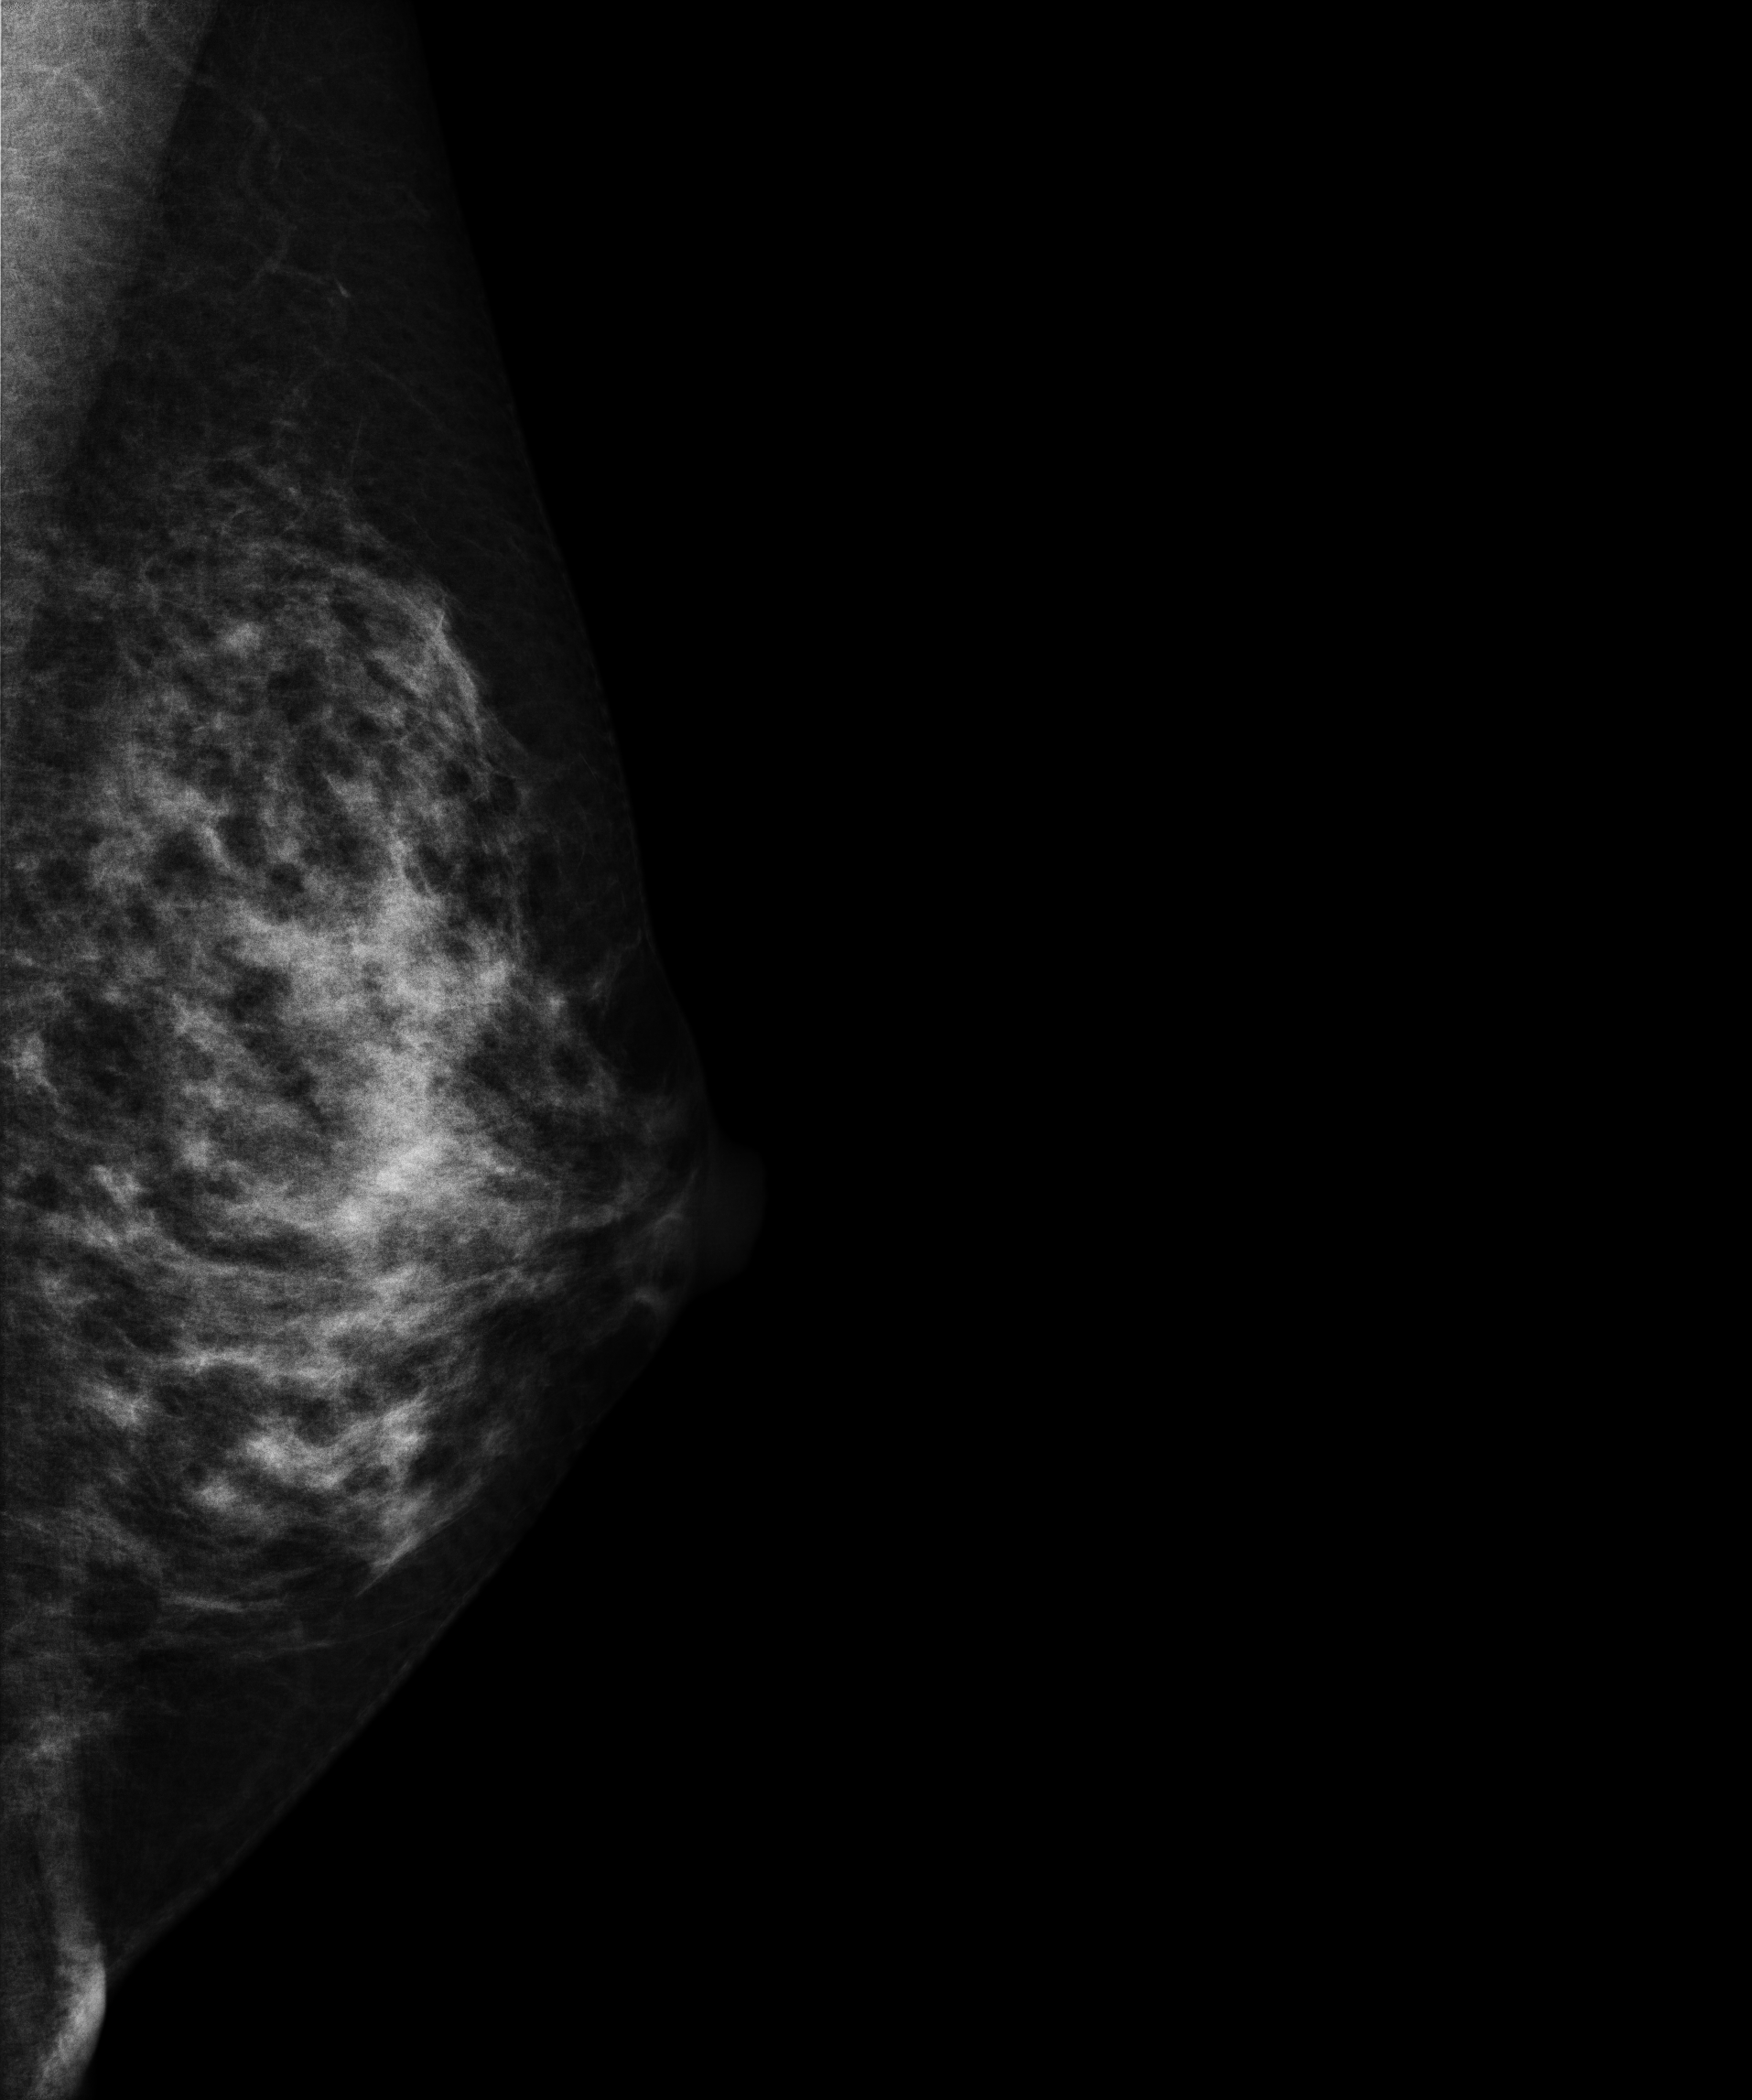
Left-breast mammogram, medio-lateral oblique. 52-year-old patient.
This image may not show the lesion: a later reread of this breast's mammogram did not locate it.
This breast has a mass, histologically confirmed benign.